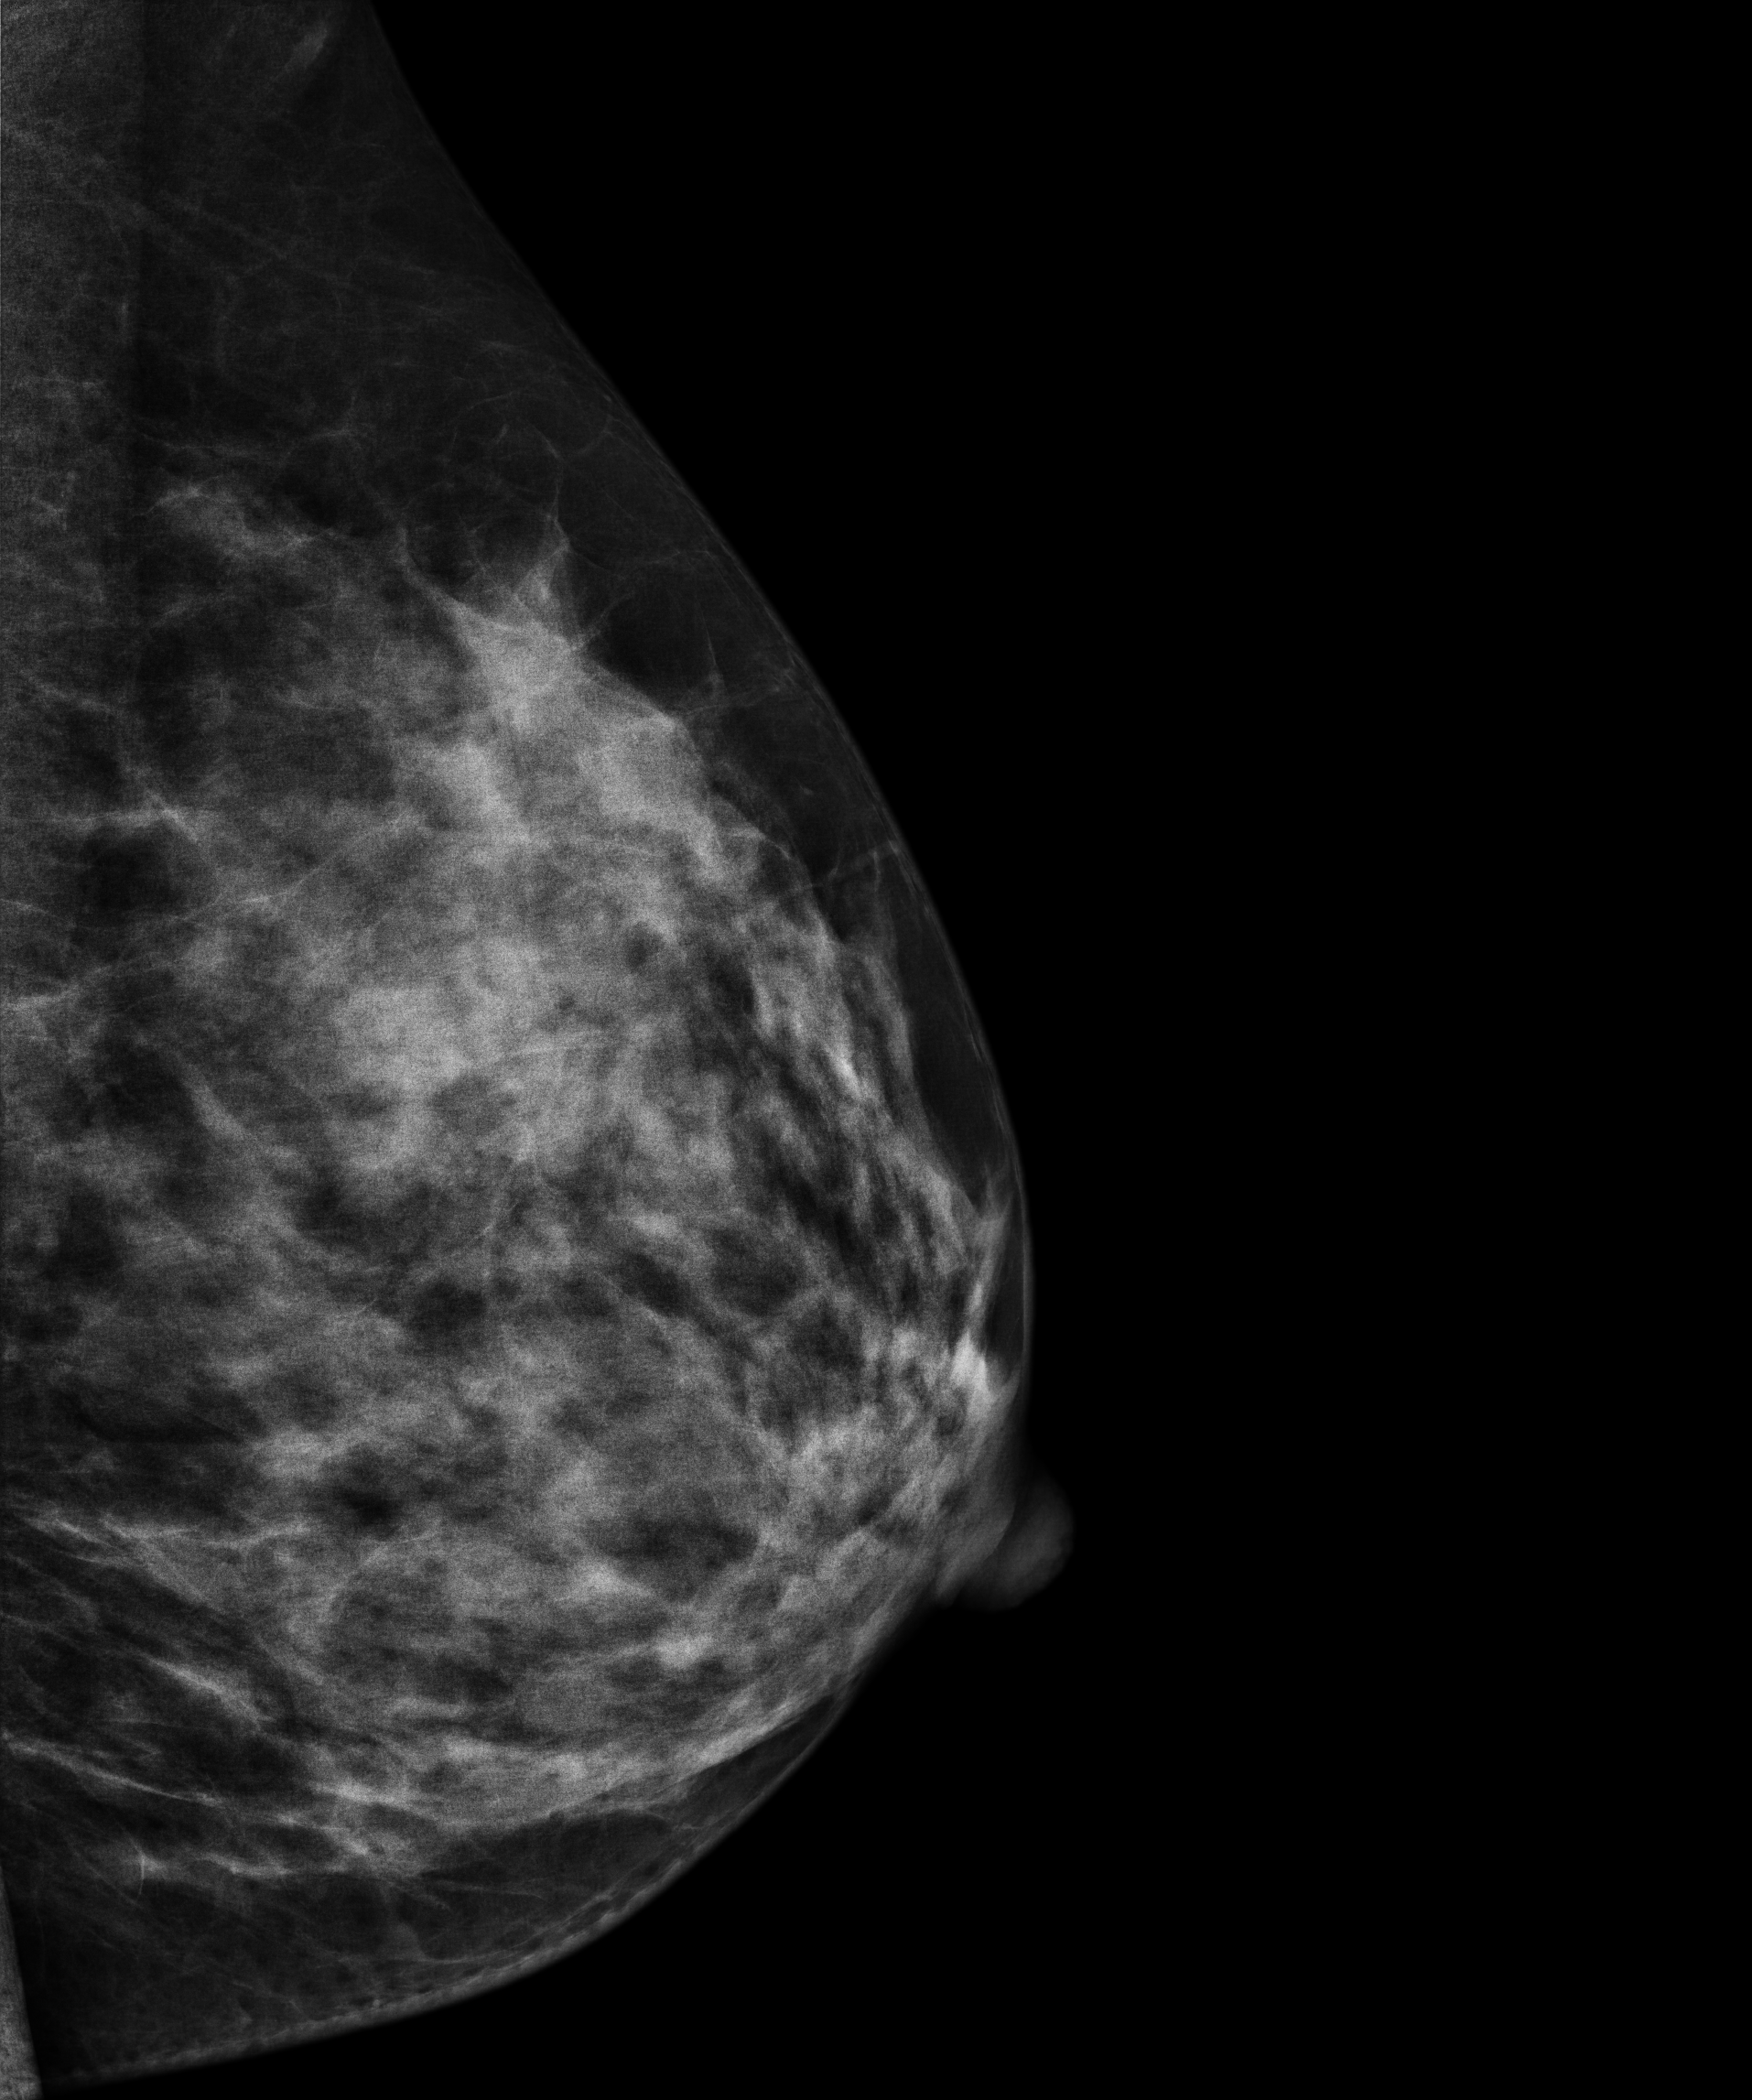
Mammogram — left MLO. Patient age 34.
This breast has a mass, biopsy-confirmed benign.